Mammogram, right breast, MLO view. Patient age 60.
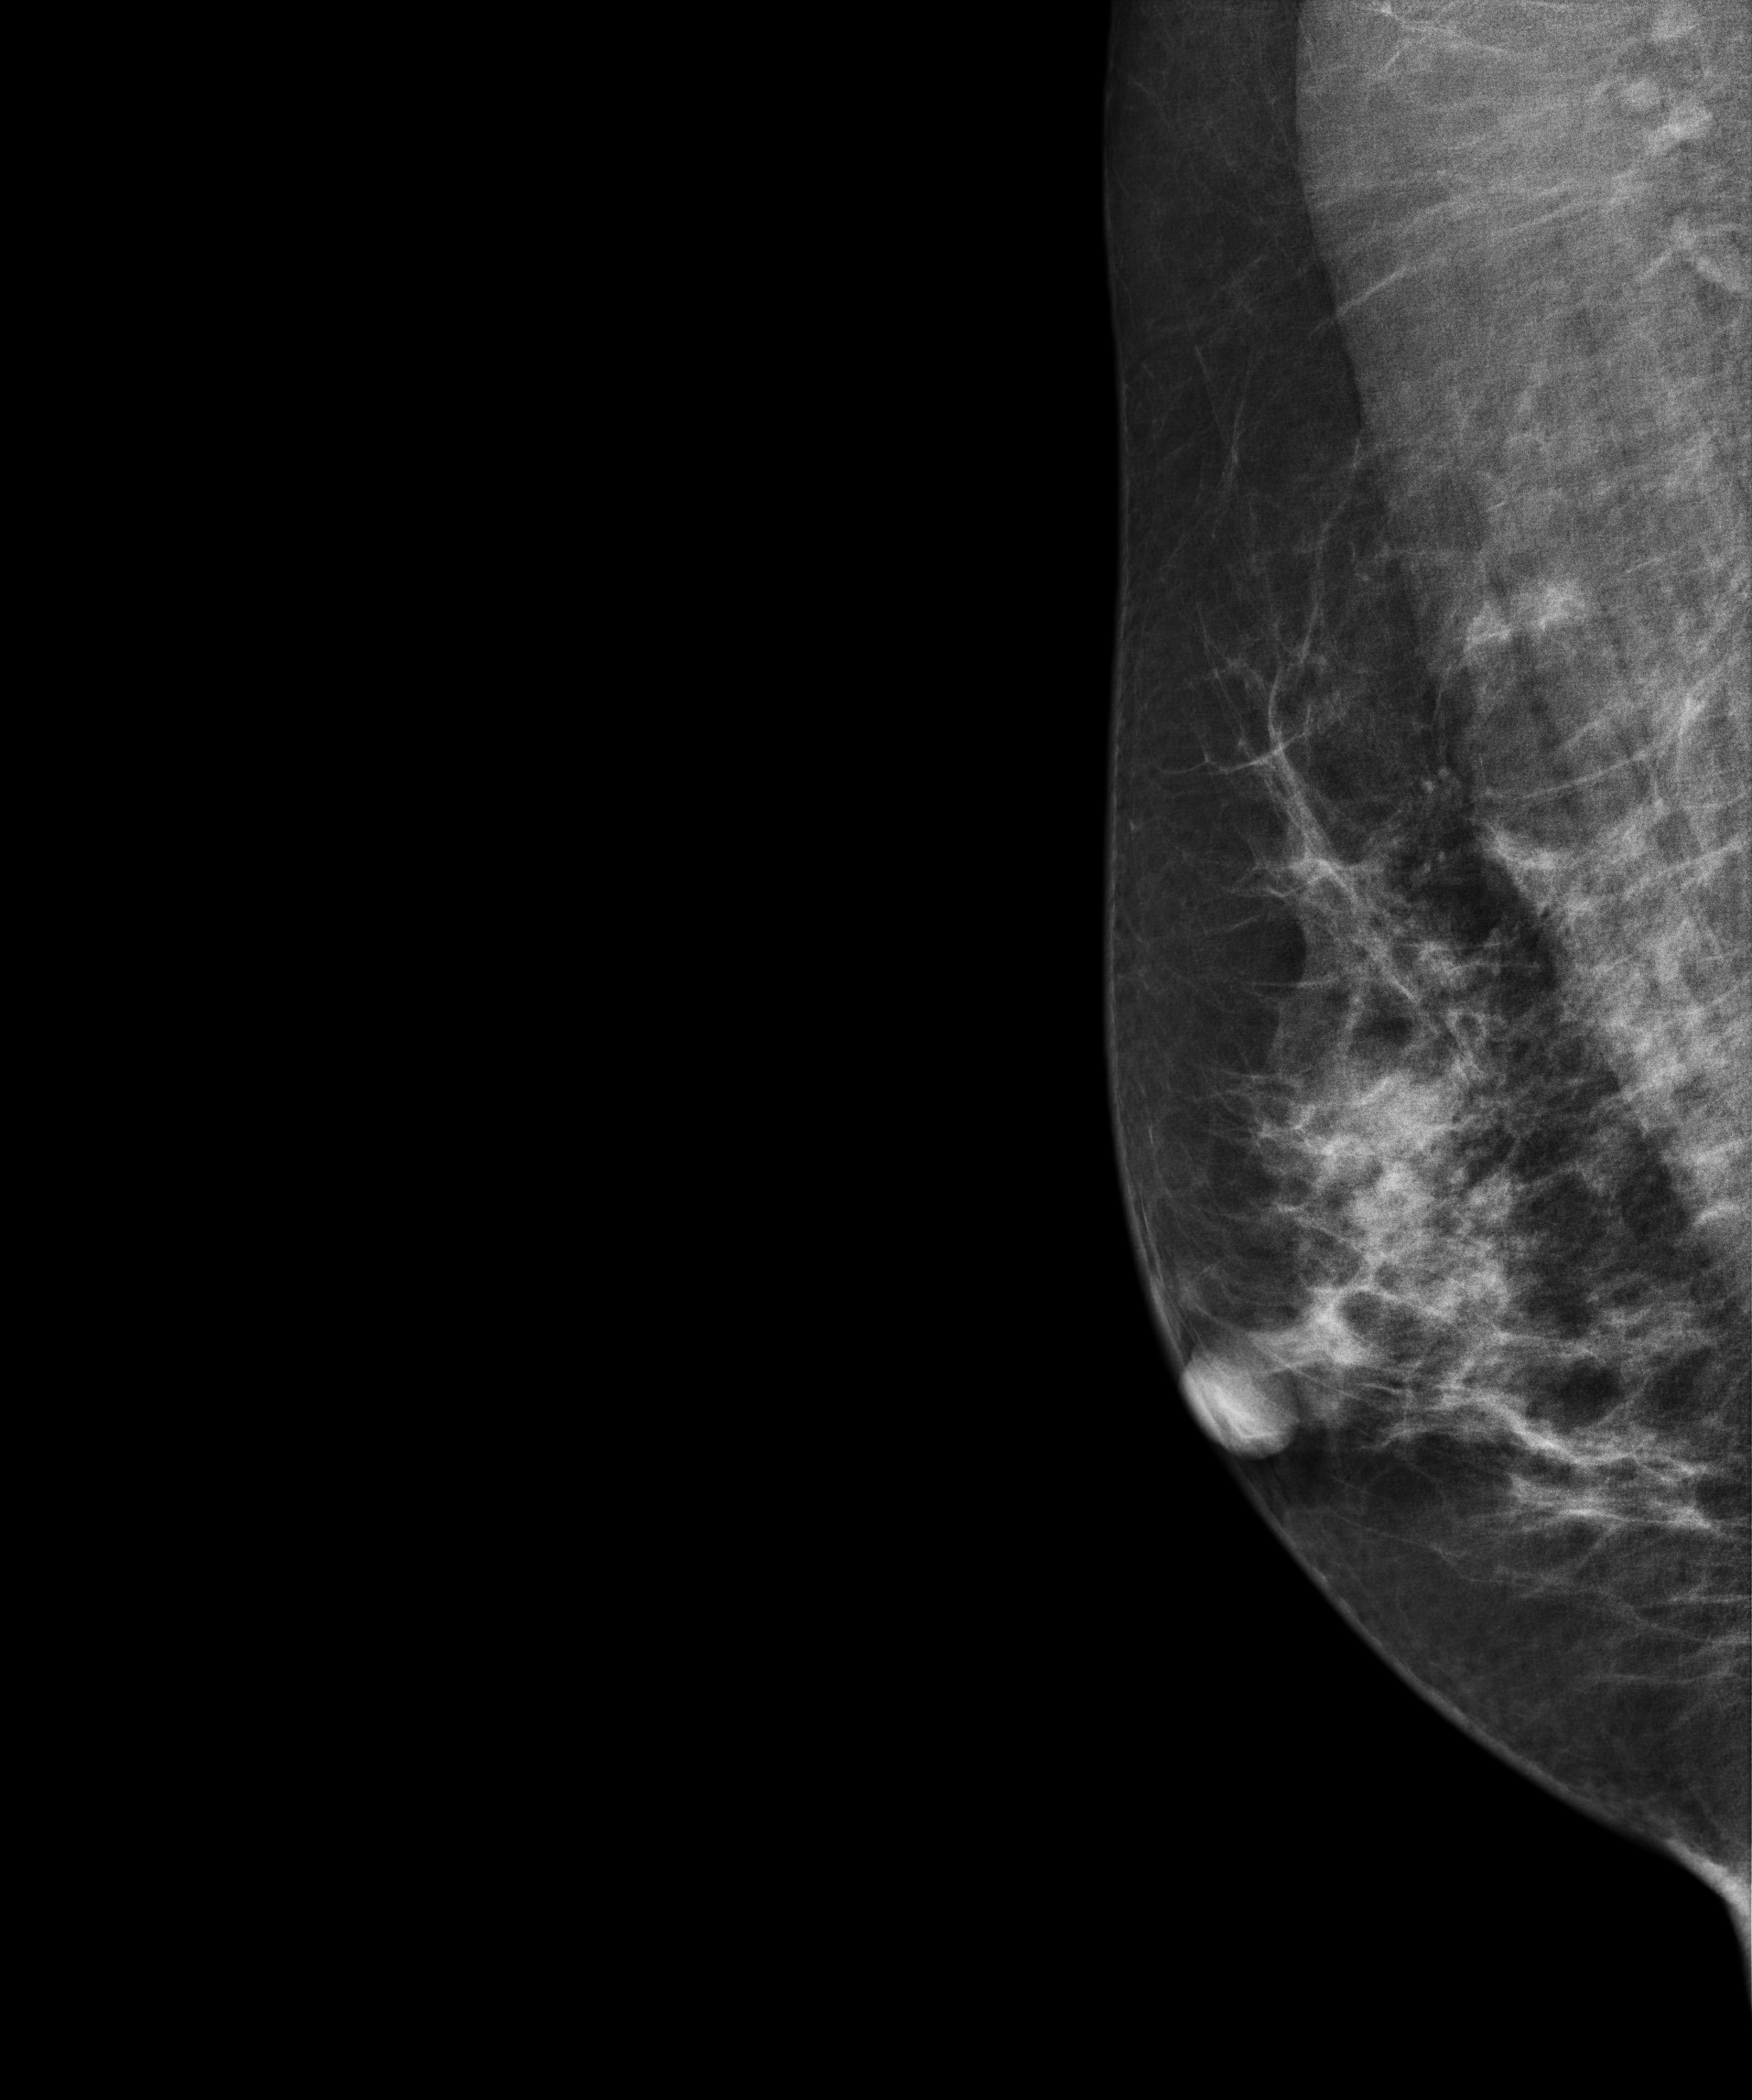
Contralateral breast — no documented abnormality on this side.